Left-breast mammogram, MLO. 36 y/o patient.
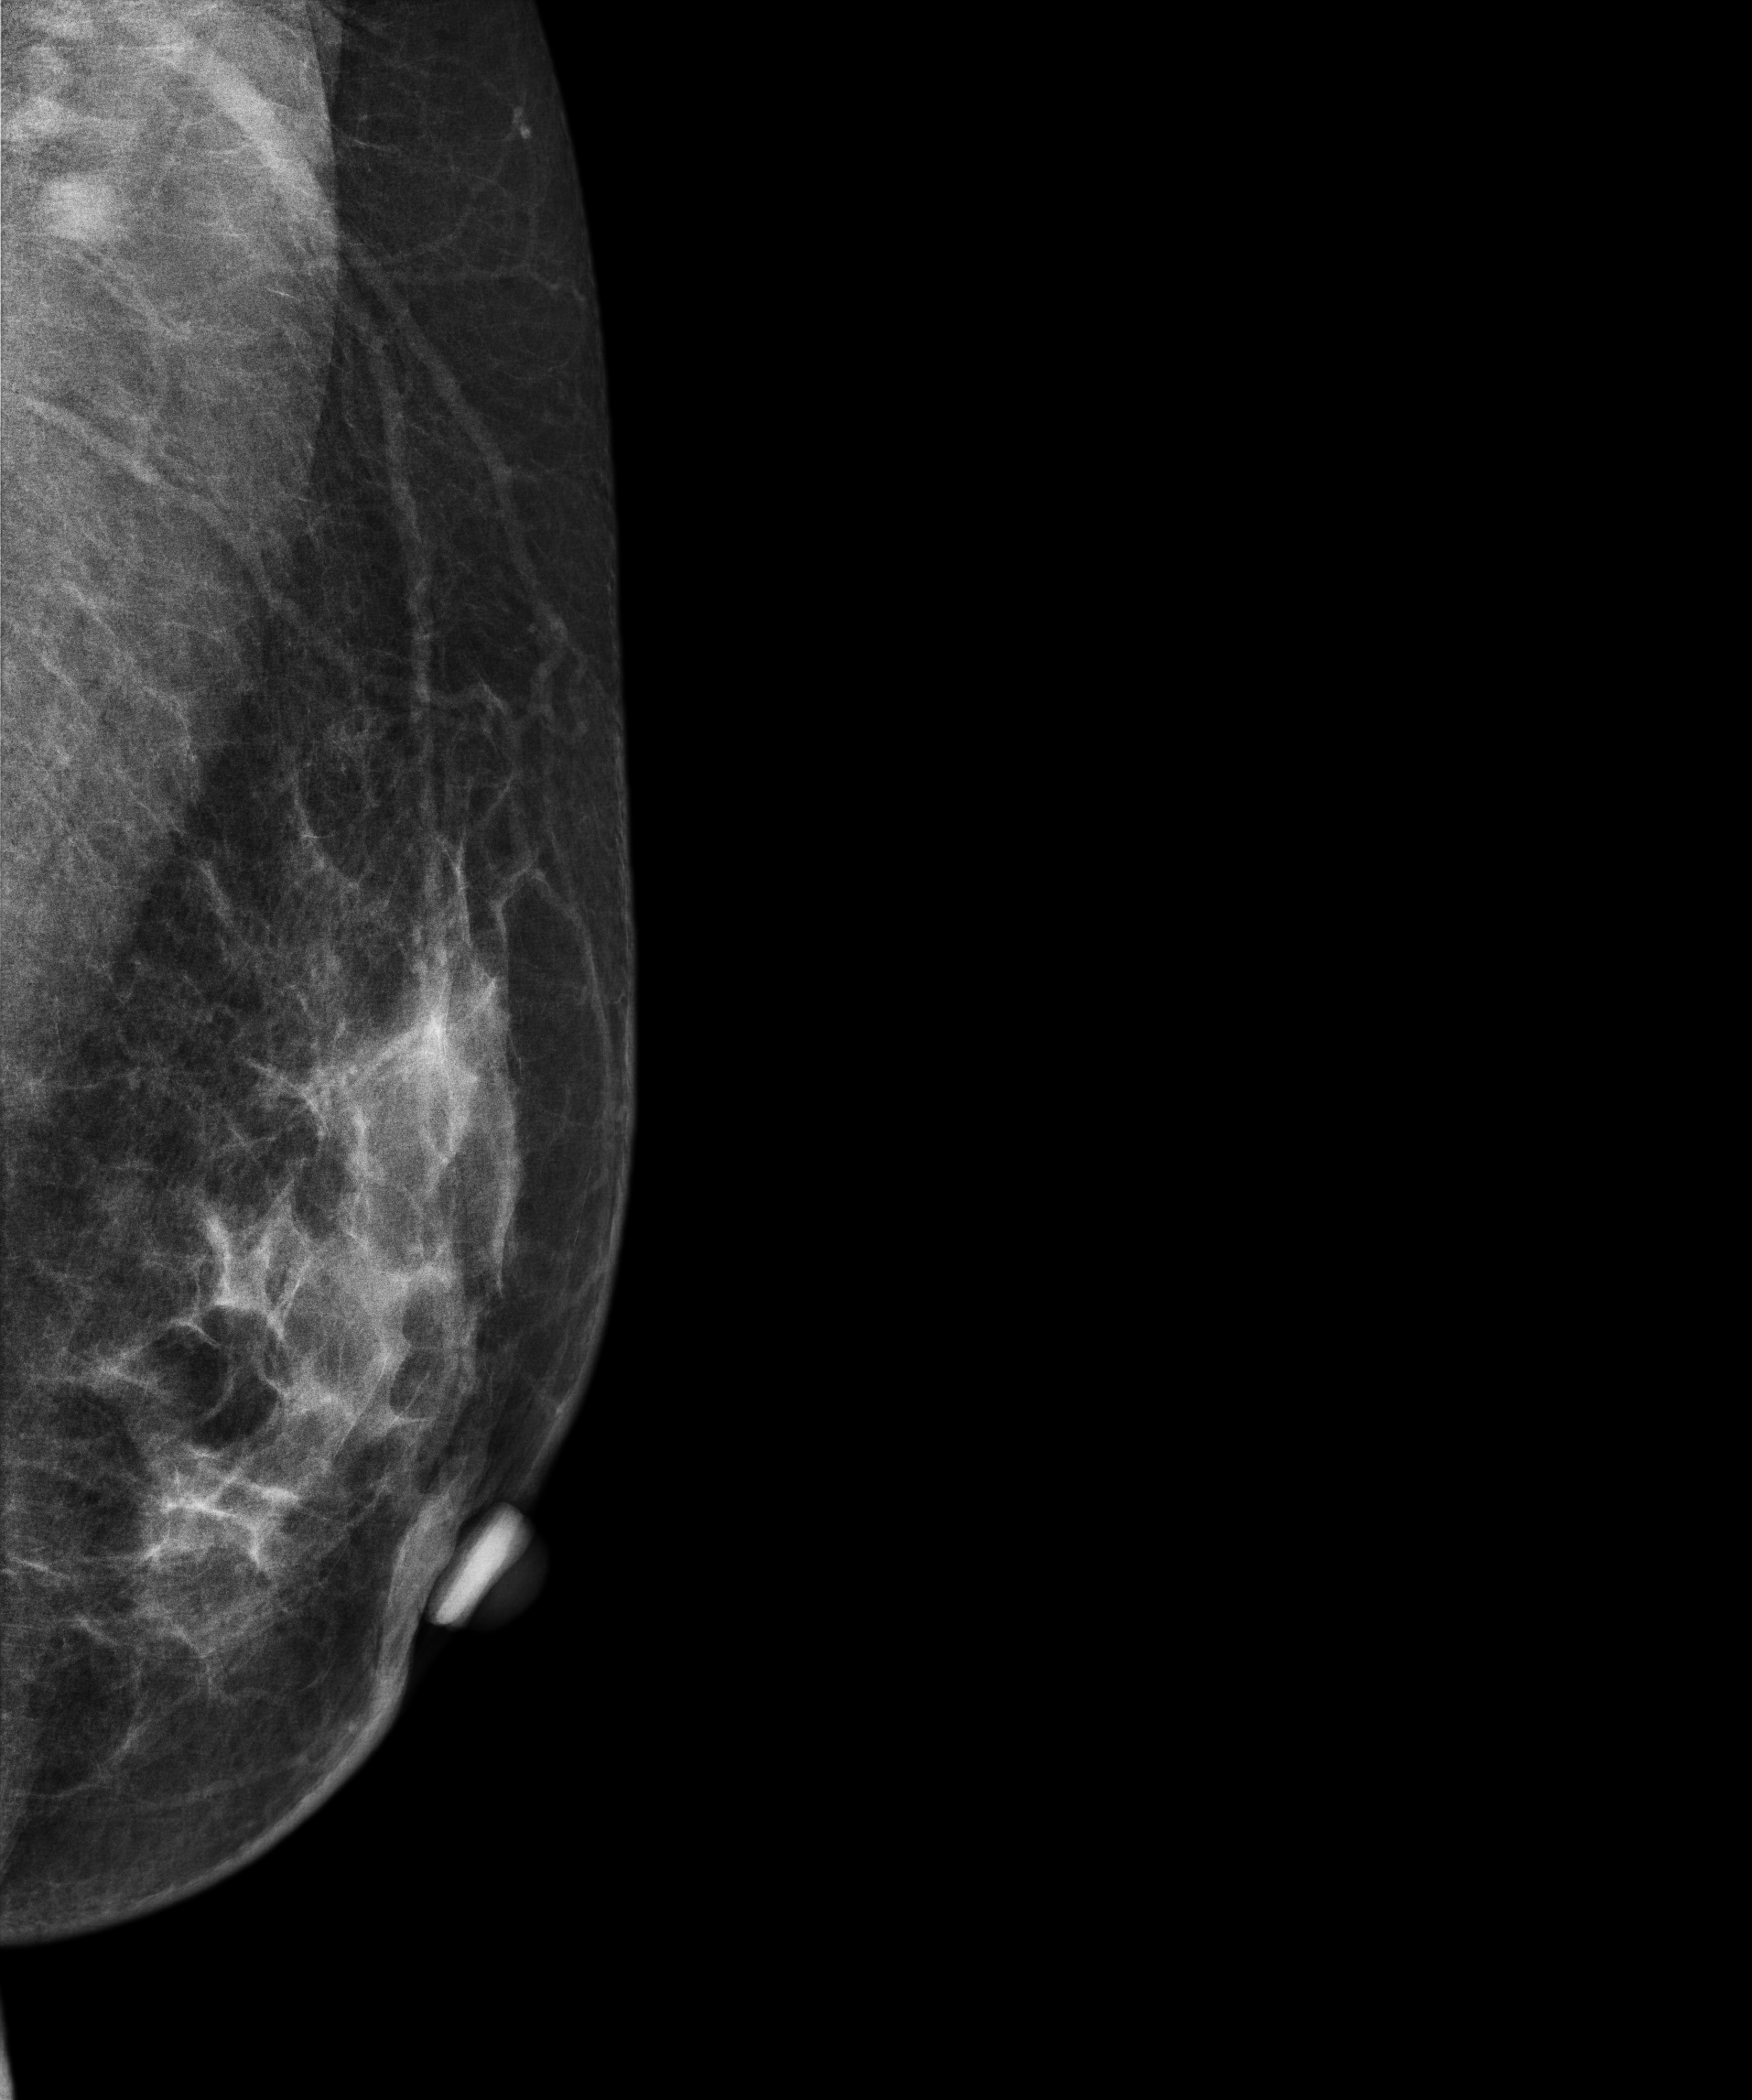
Contralateral breast — no documented abnormality on this side.